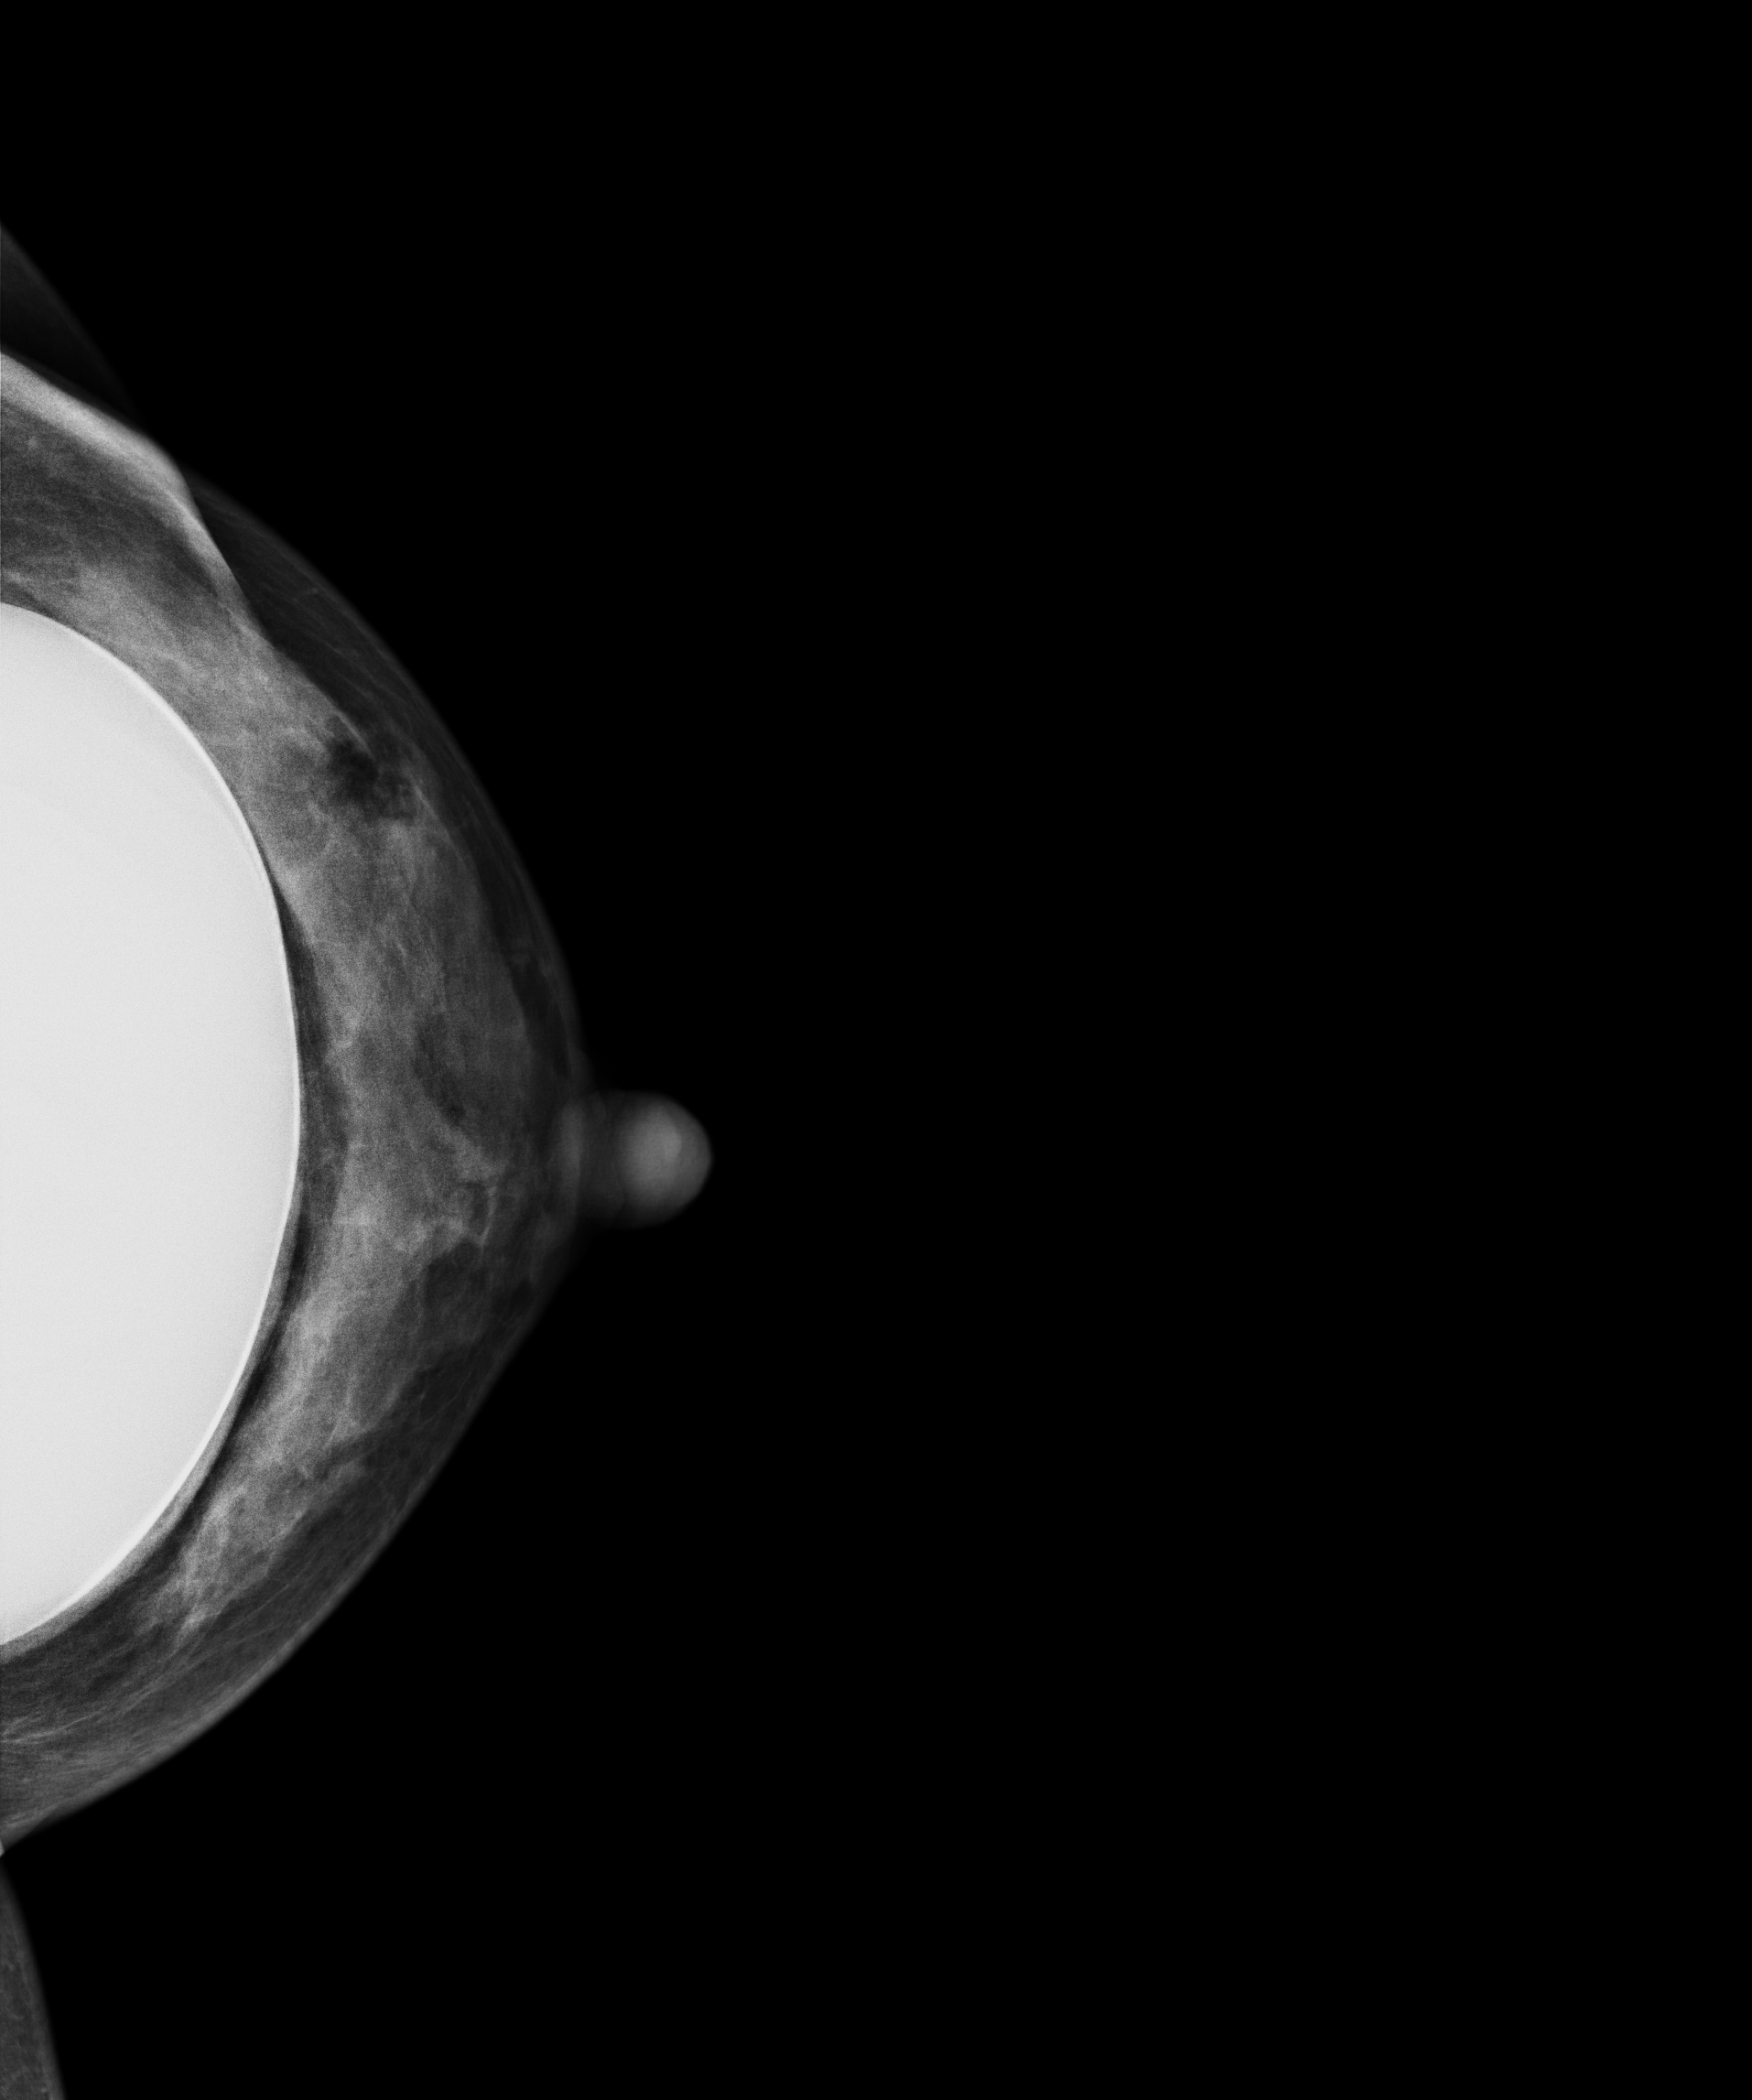
Left-breast mammogram, cranio-caudal. 50 y/o patient.
Contralateral breast — no documented abnormality on this side.